Right-breast mammogram, cranio-caudal. Patient age 57.
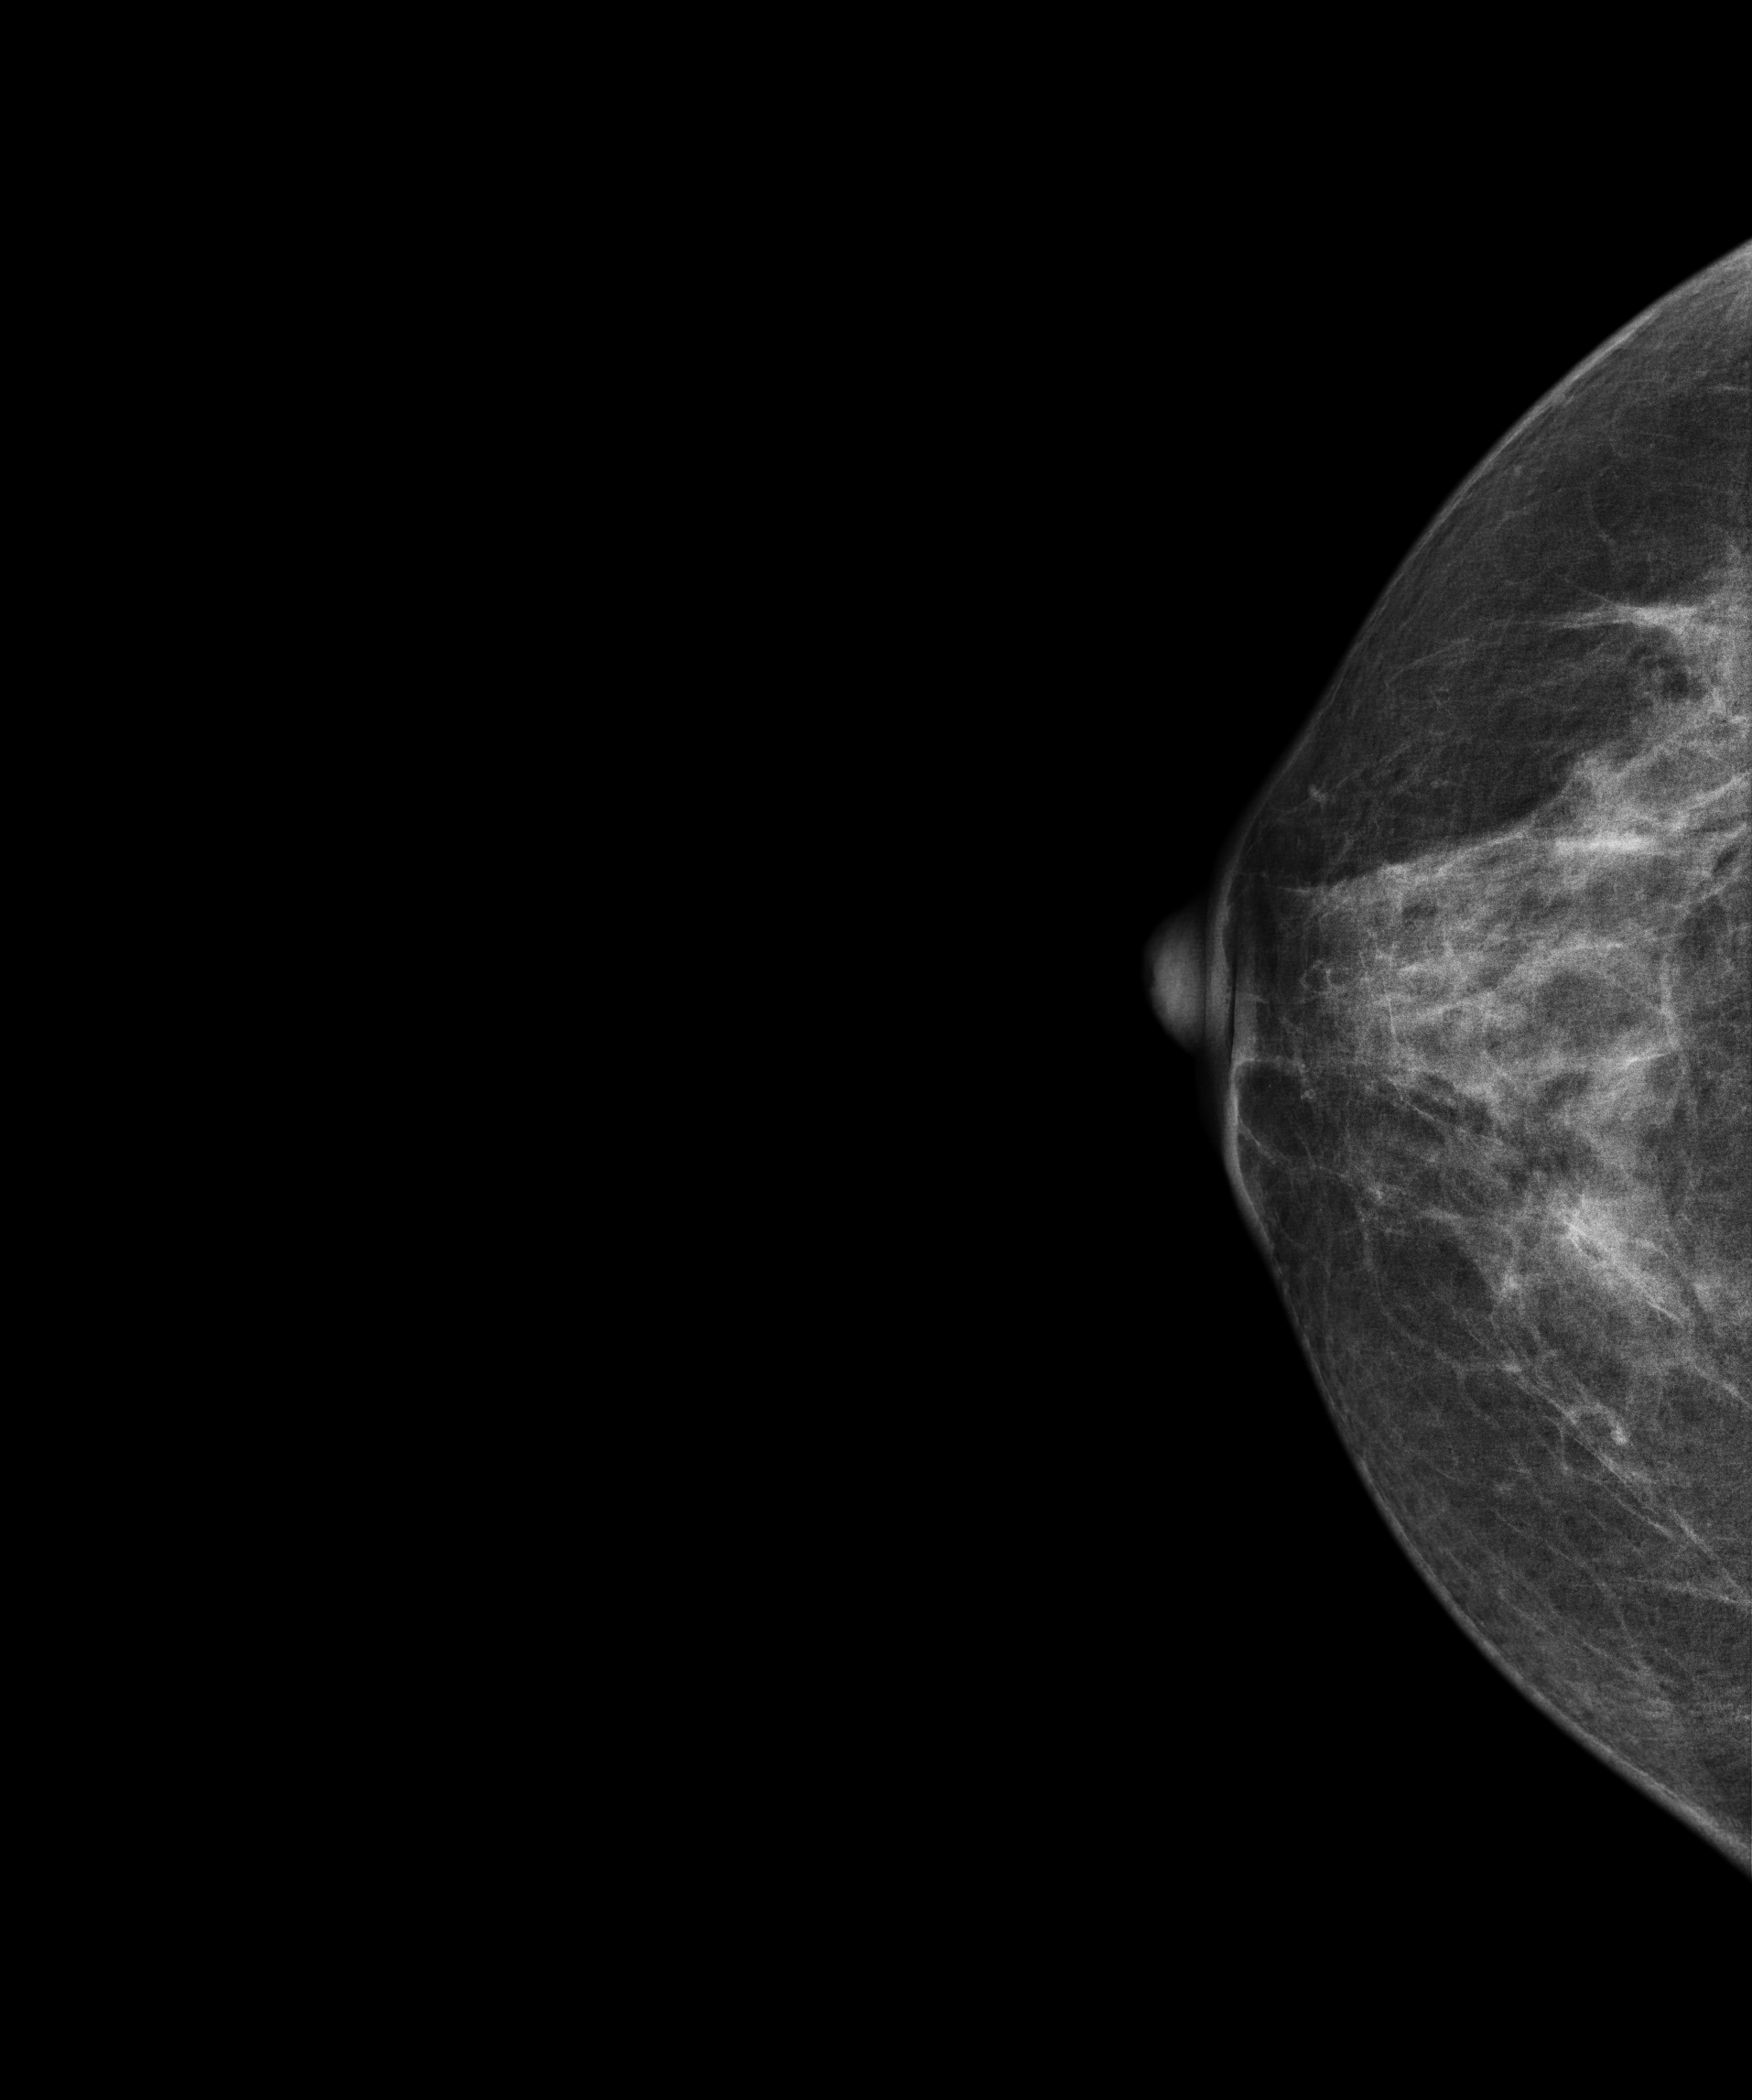
Contralateral breast — no documented abnormality on this side.